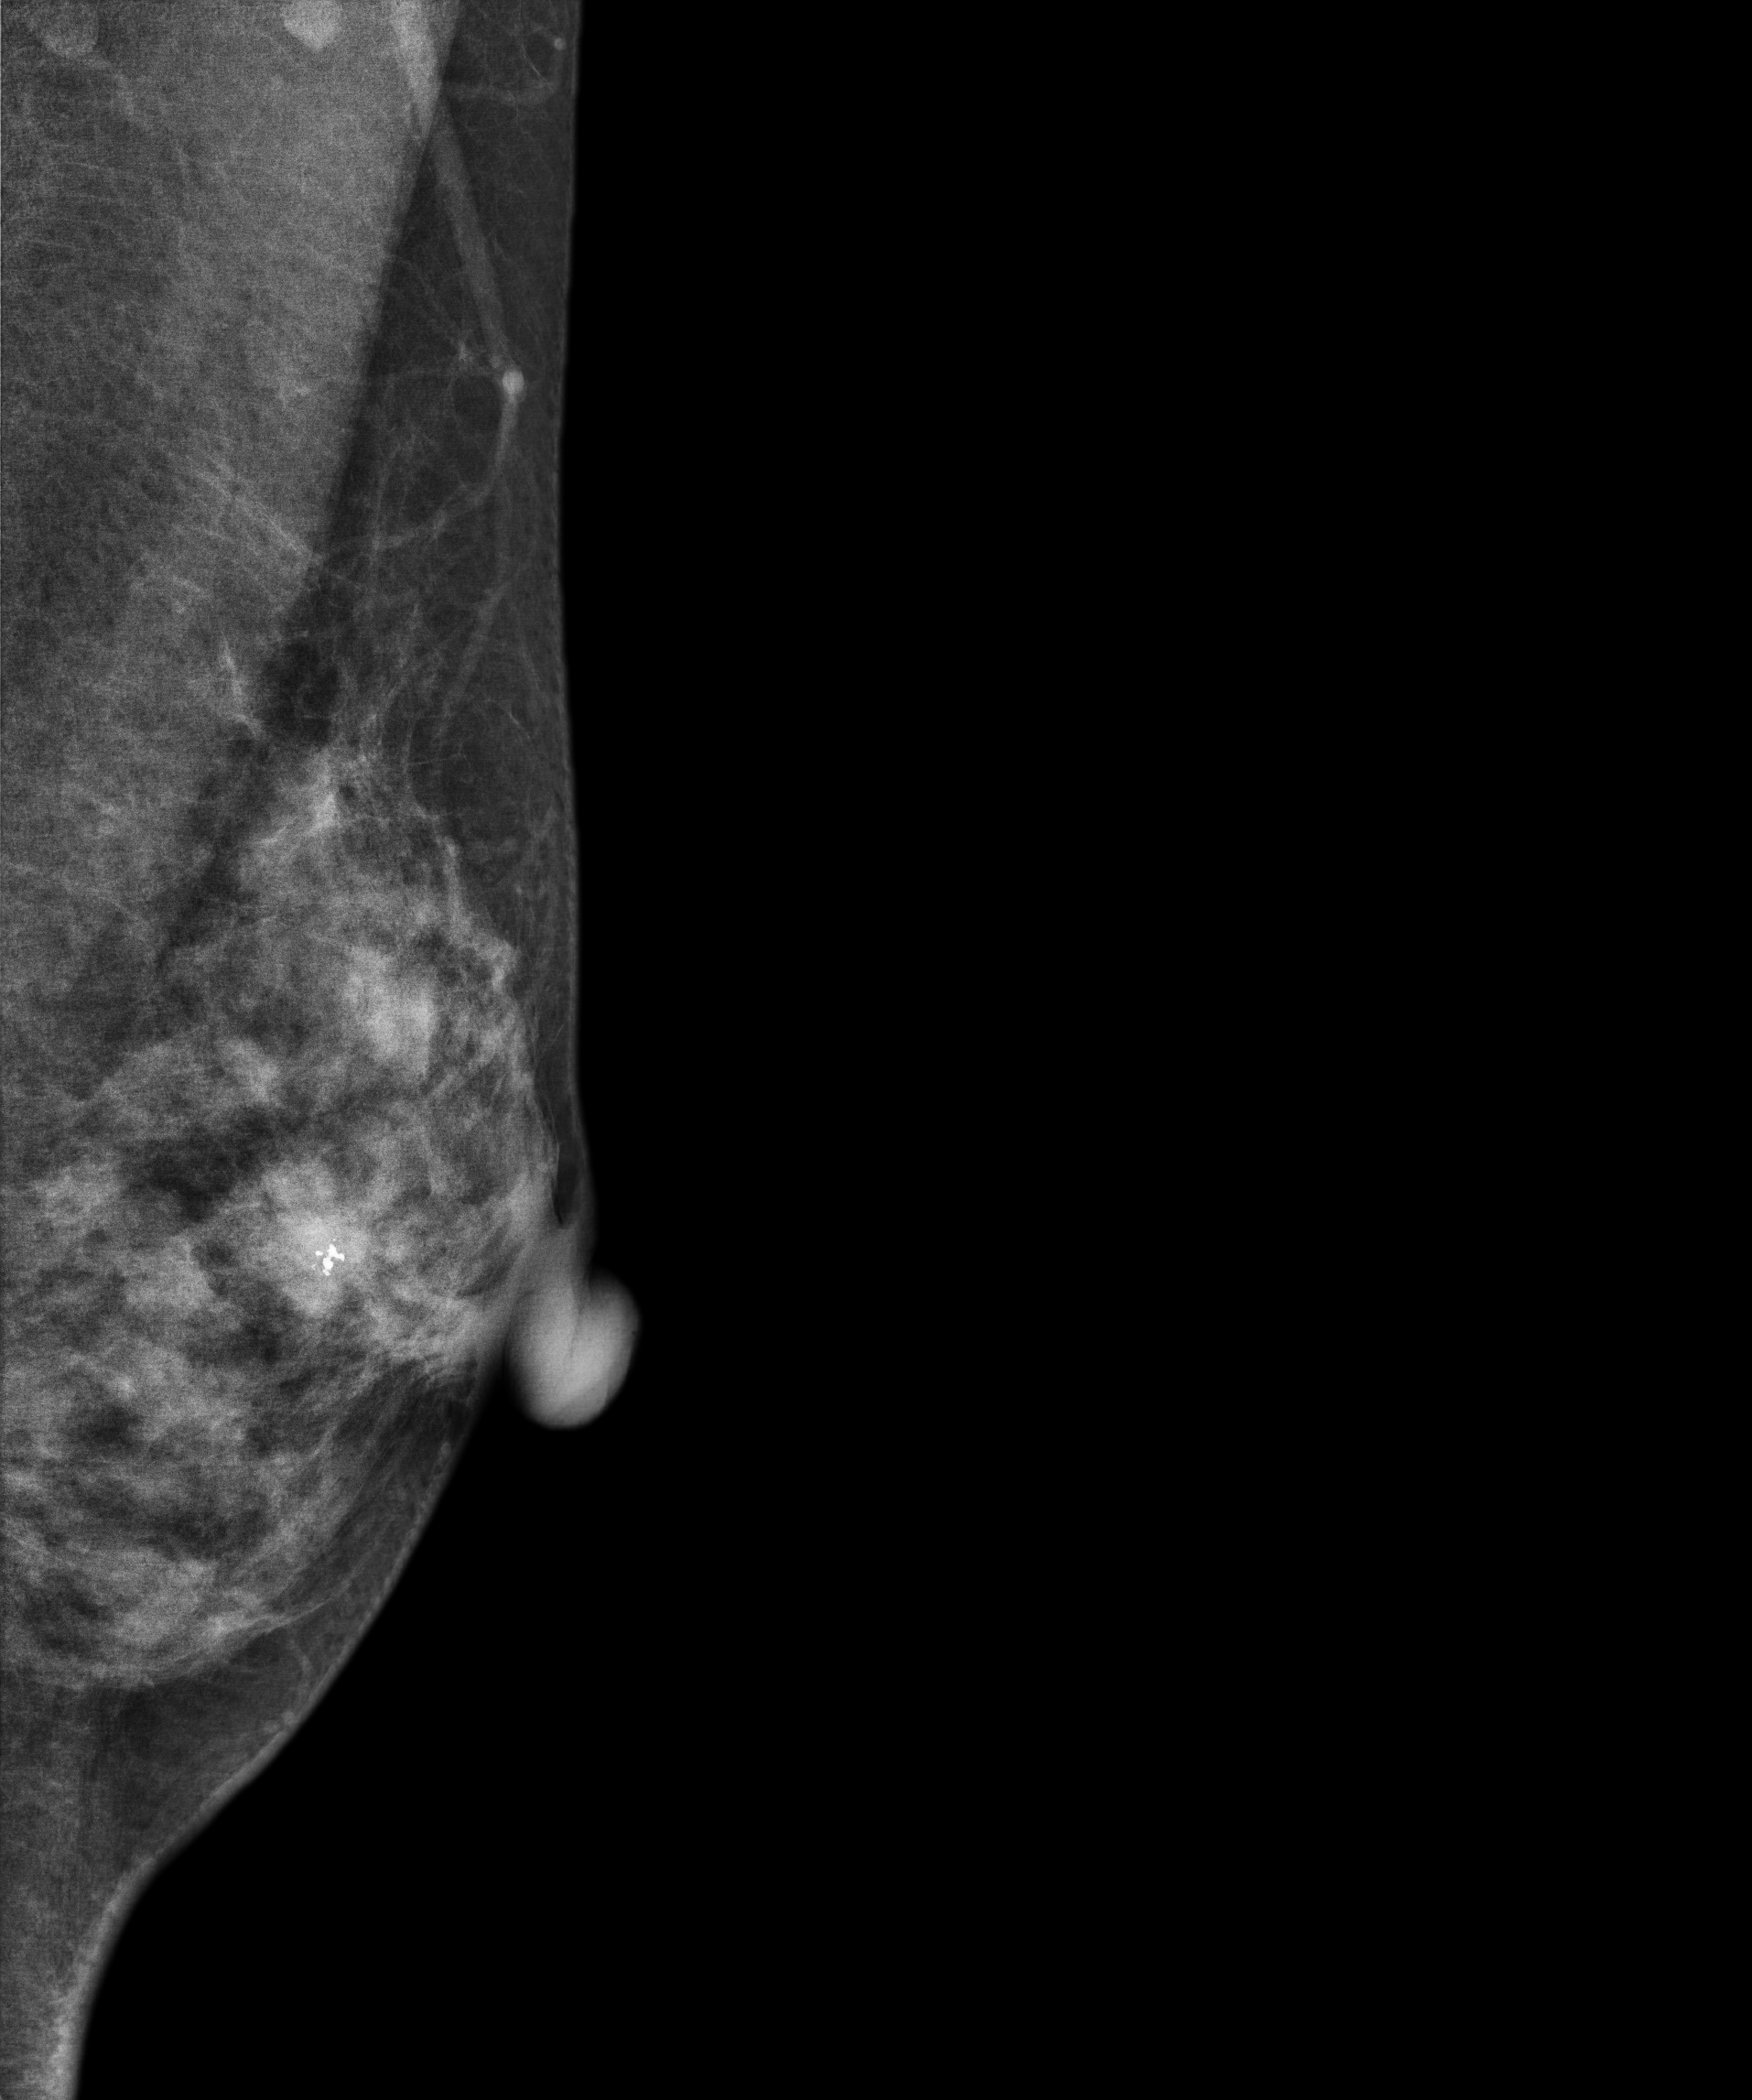
Left-breast mammogram, medio-lateral oblique. Patient age 46.
This breast has a mass and calcifications, biopsy-proven malignant. Molecular subtype: luminal B.